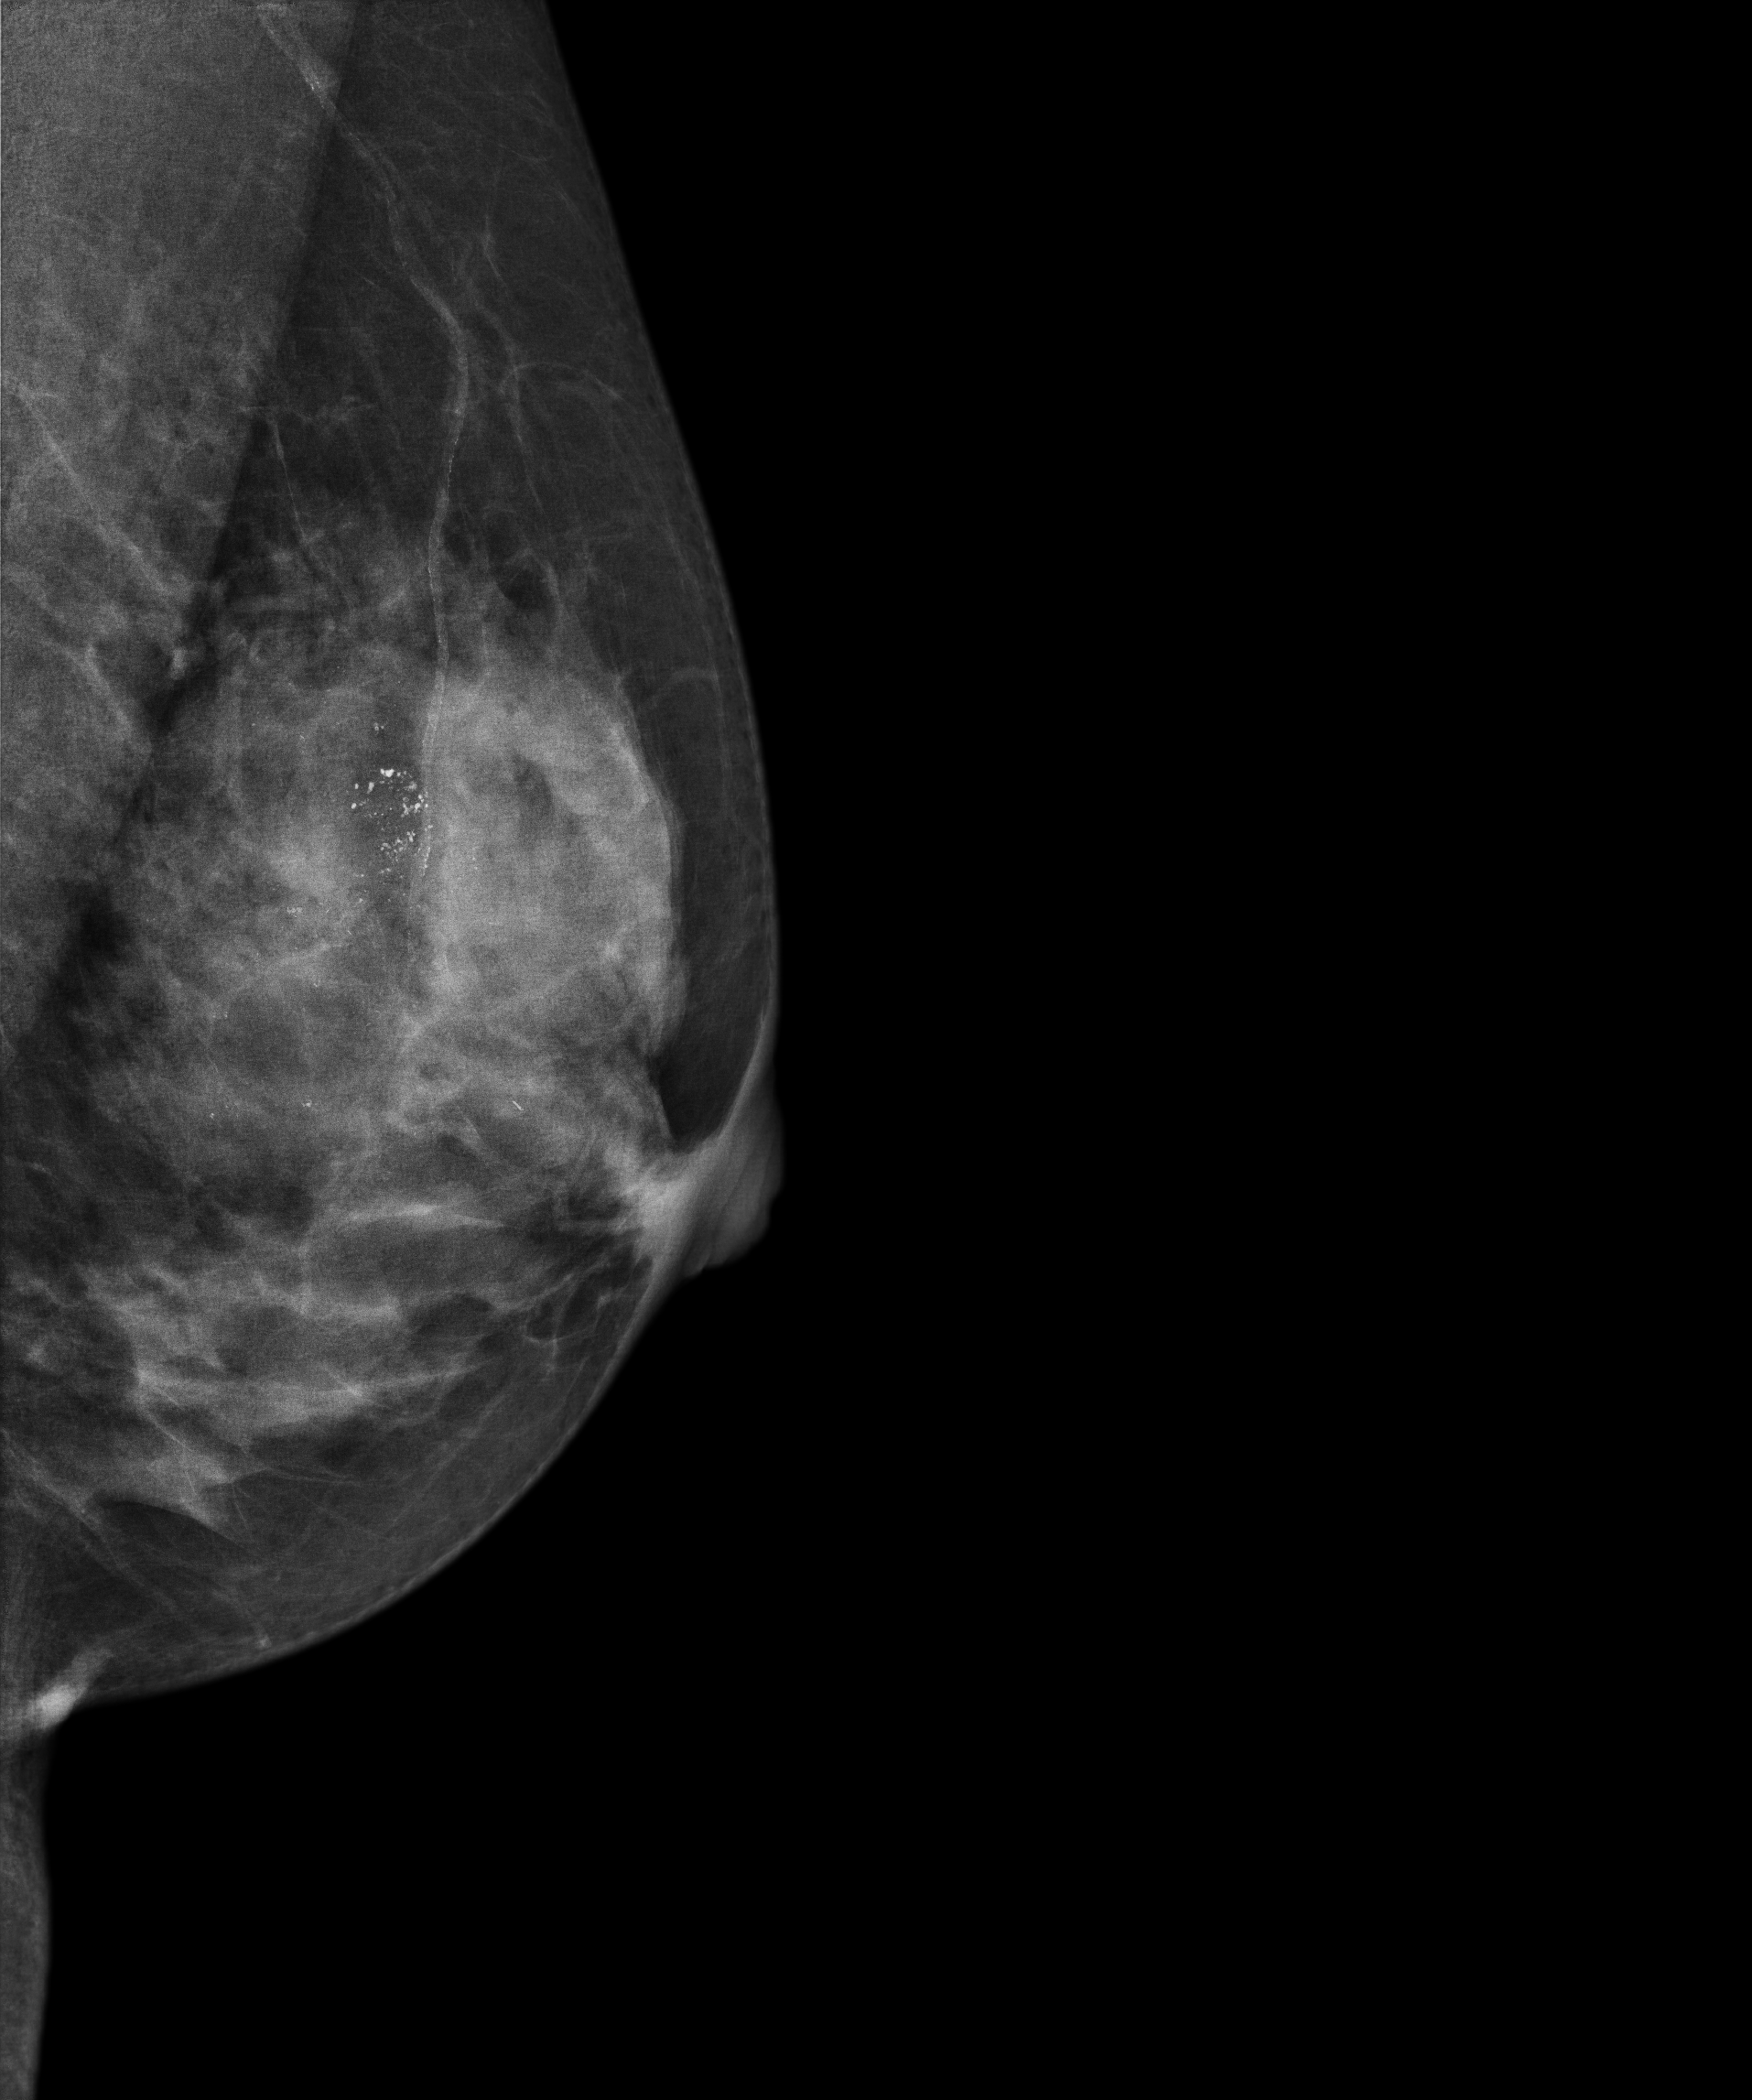
Mammogram, left breast, MLO view. 57 y/o patient.
This breast has calcifications, biopsy-proven malignant.